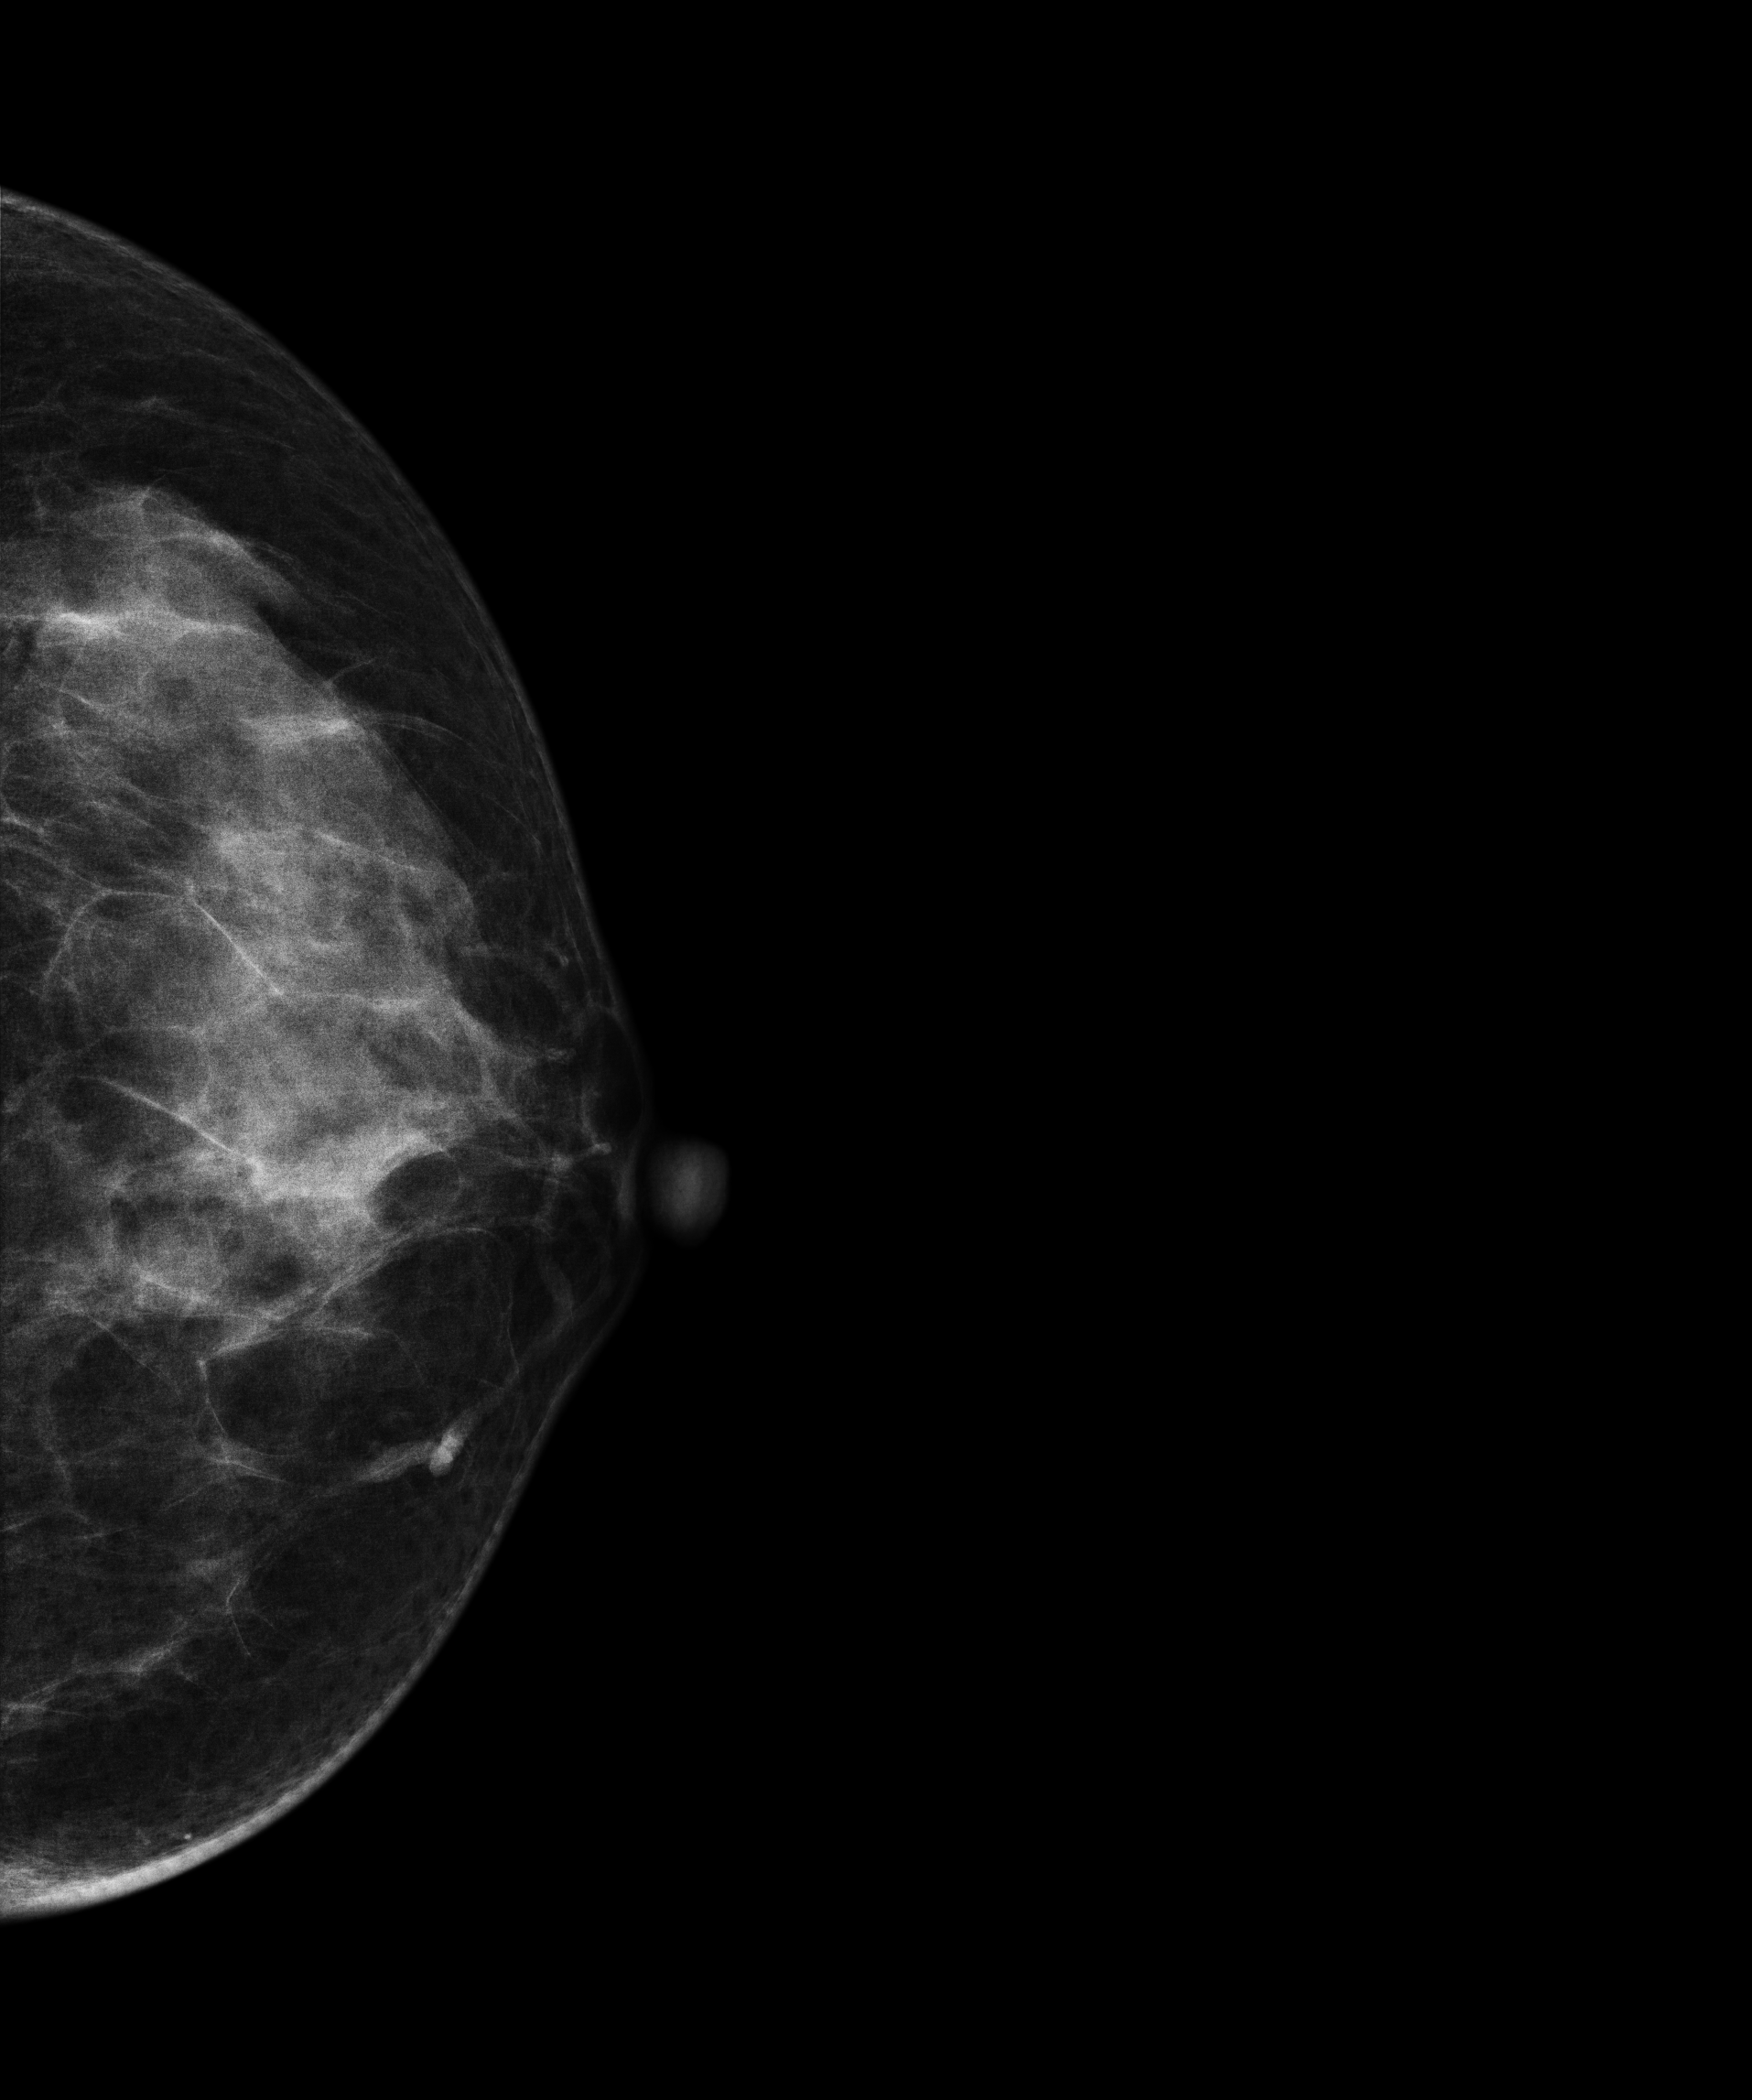
Mammogram, left breast, cranio-caudal view. 46 y/o patient.
Contralateral breast — no documented abnormality on this side.